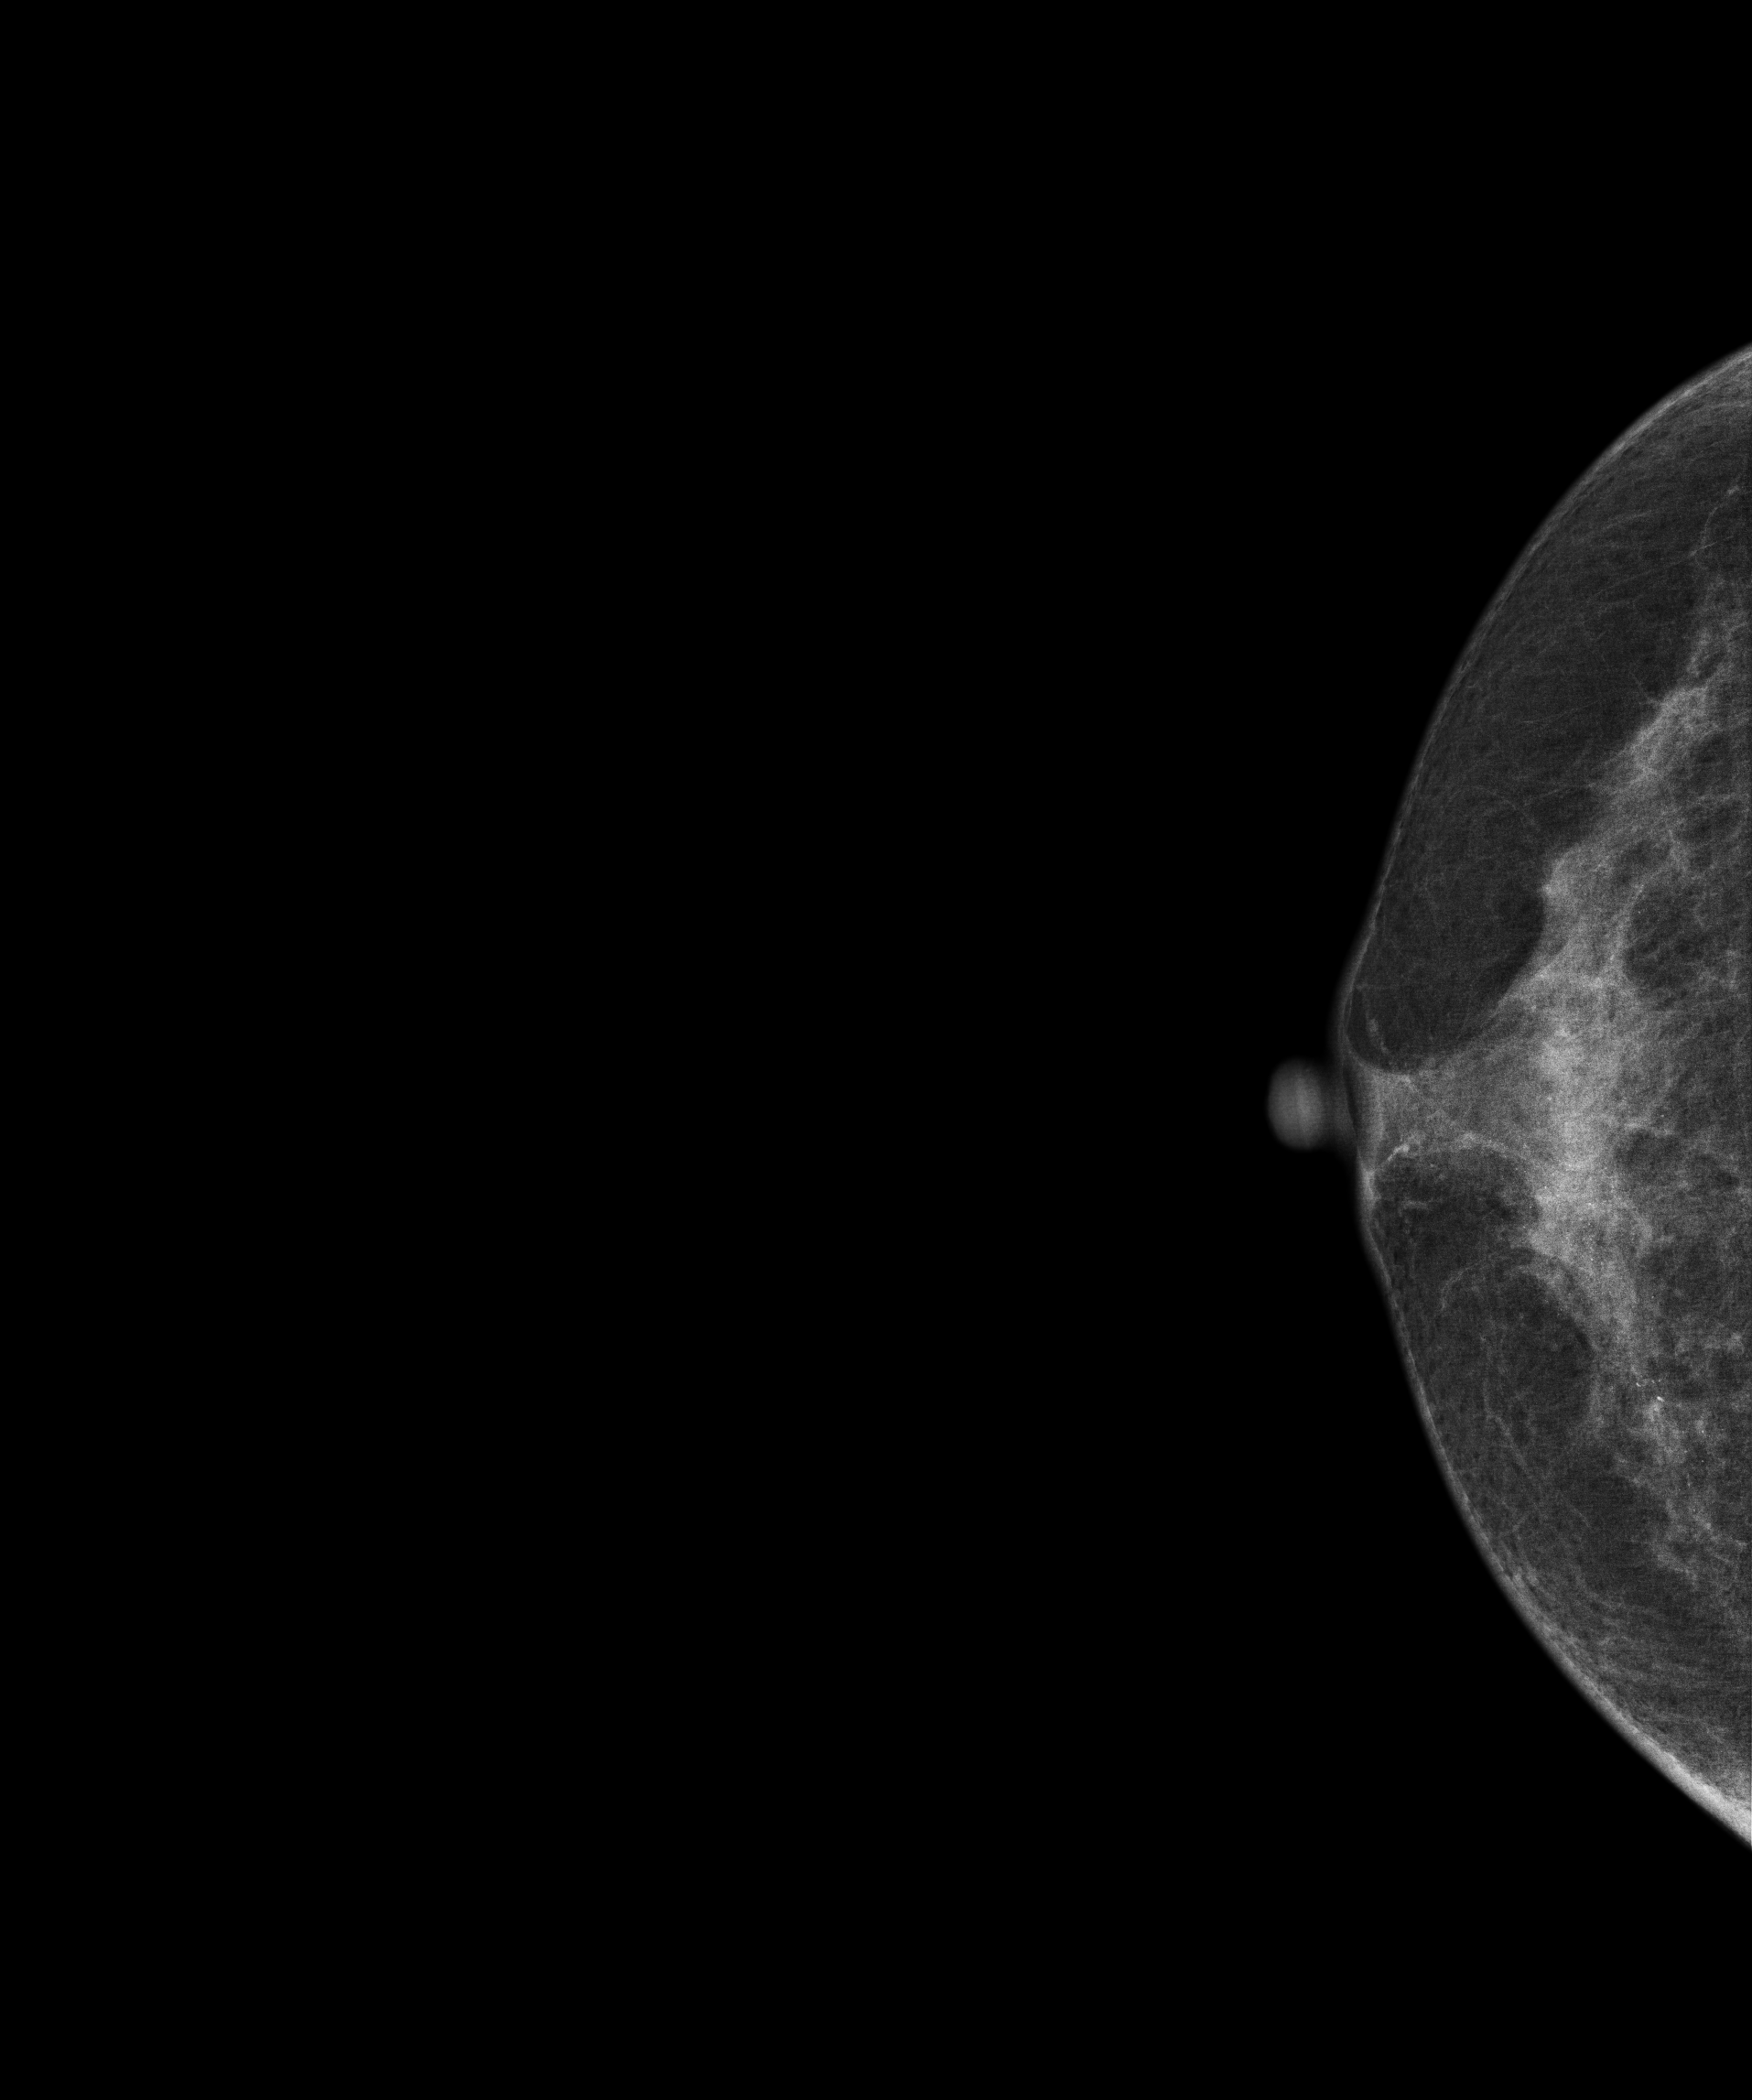
Mammogram, right breast, cranio-caudal view. 54 y/o patient.
This breast has calcifications, biopsy-confirmed benign.